Left-breast mammogram, cranio-caudal. Patient age 60.
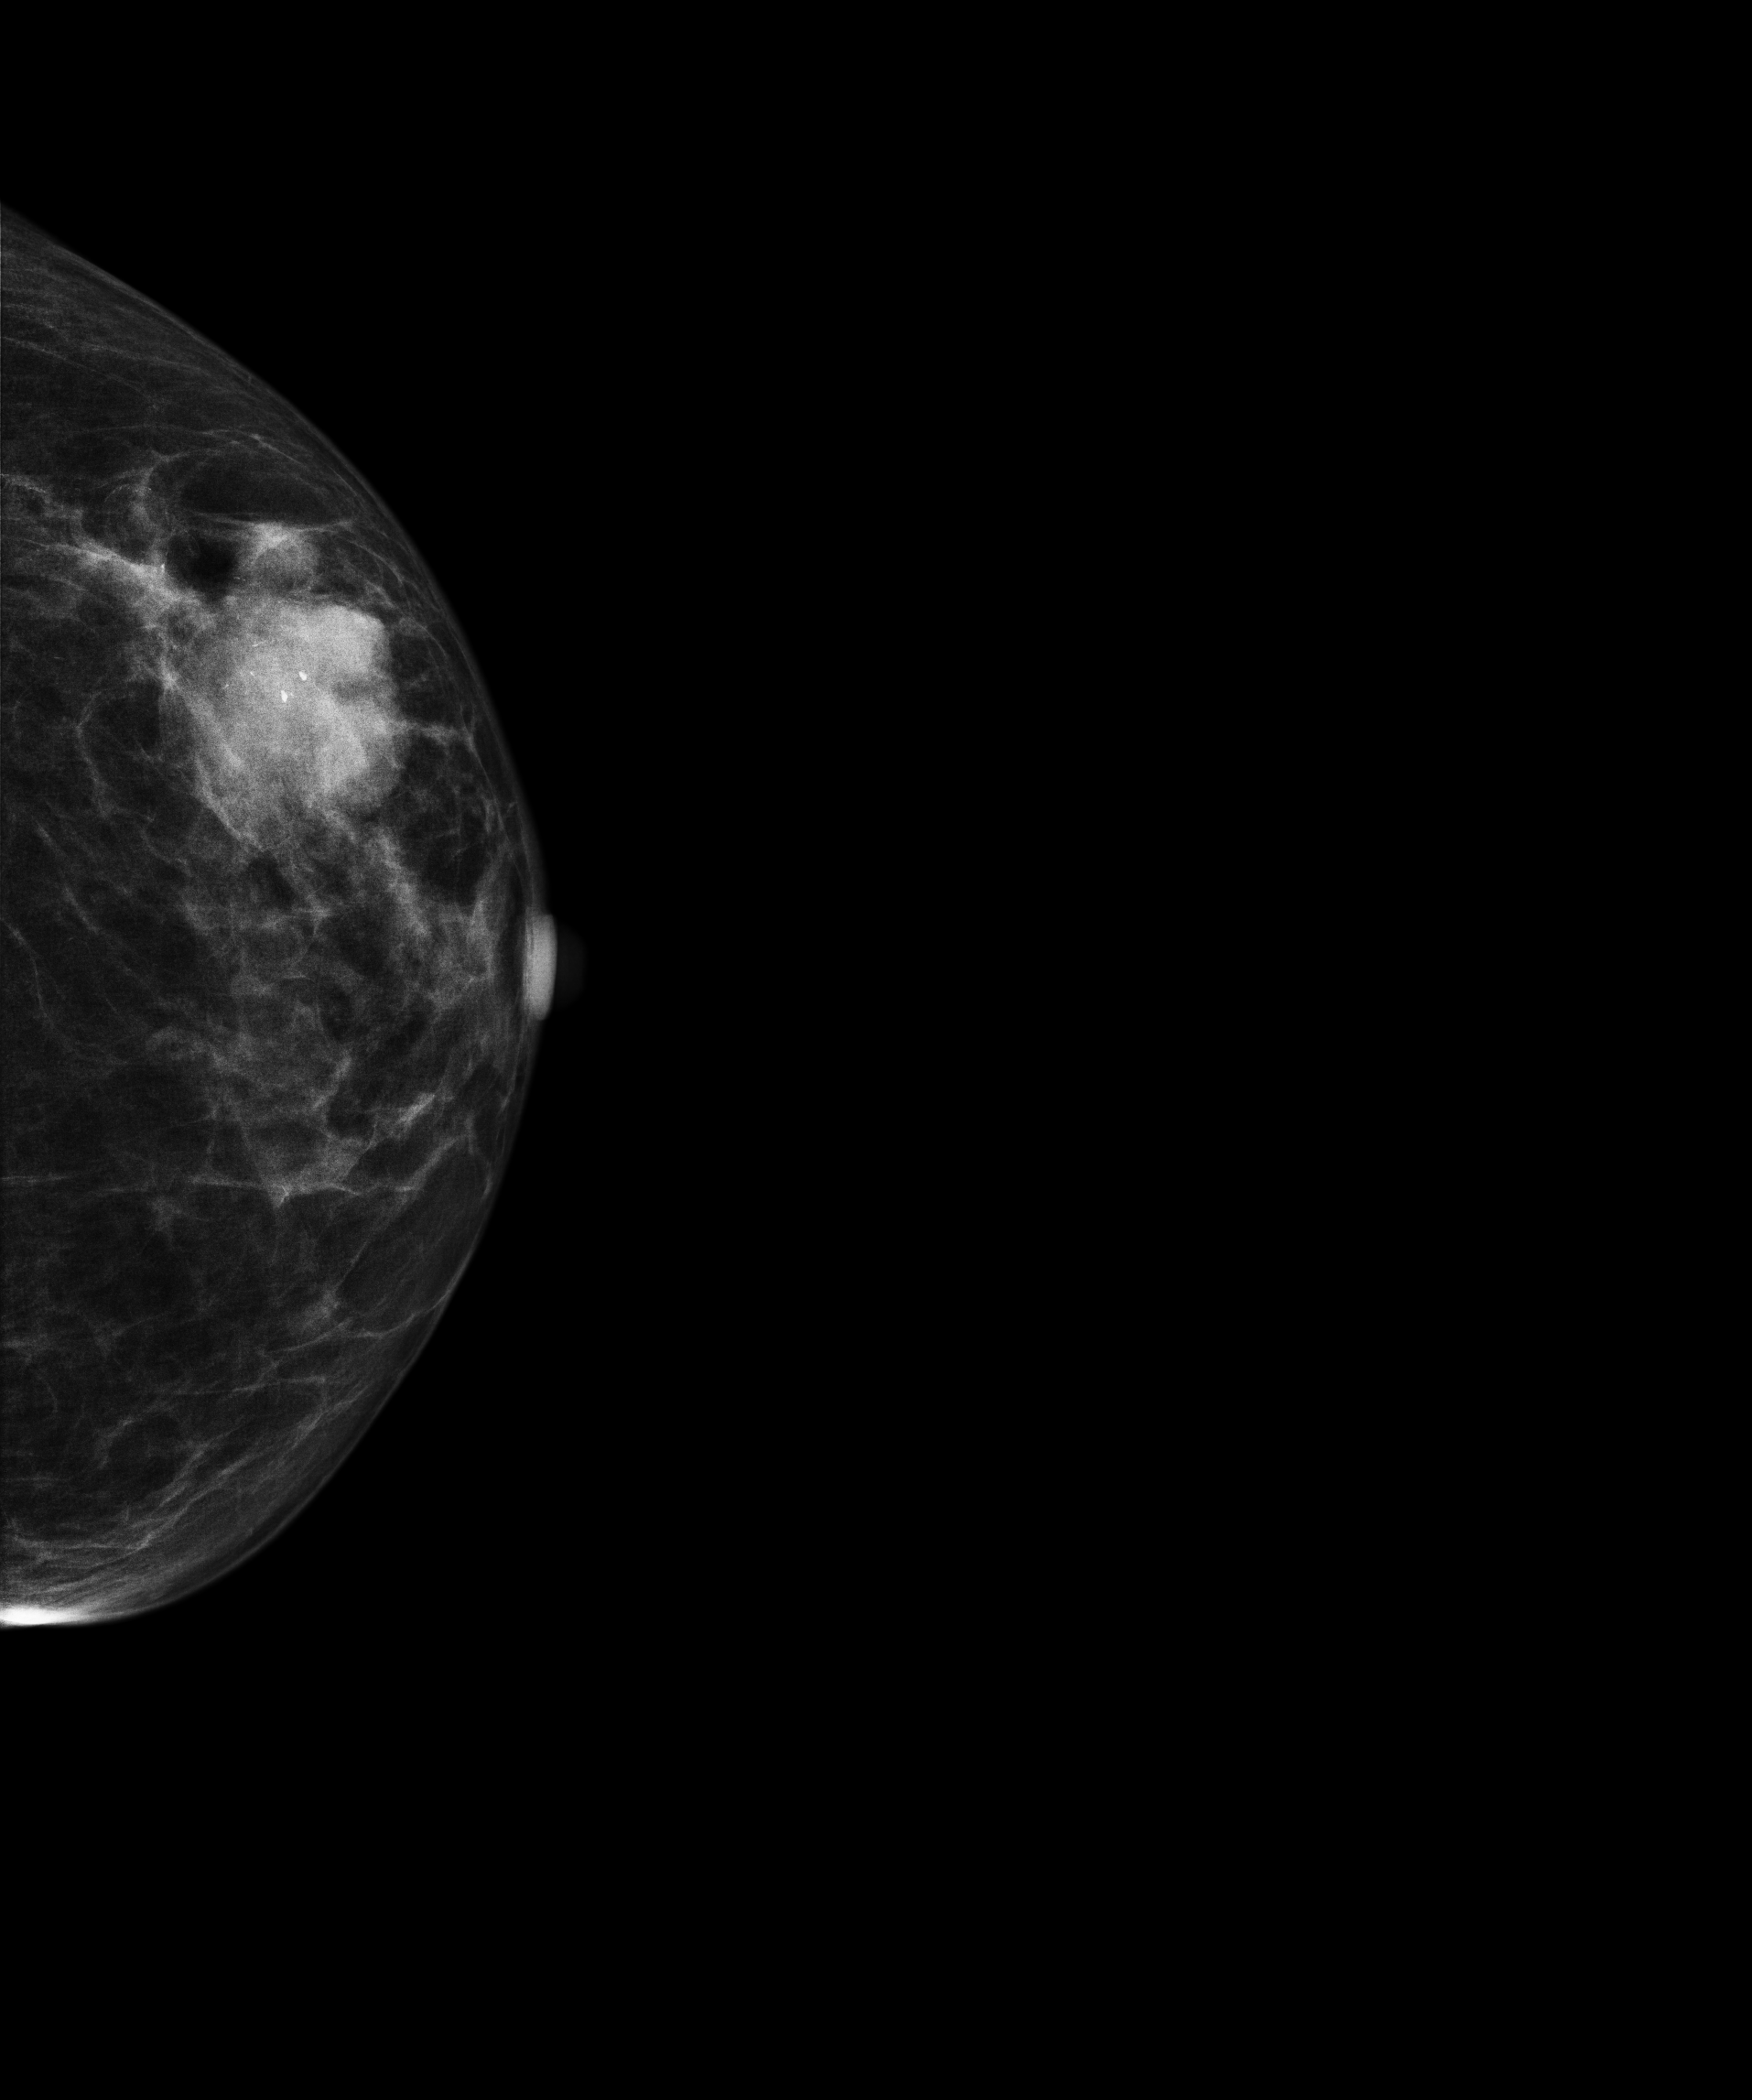
This breast has a mass and calcifications, biopsy-confirmed malignant.